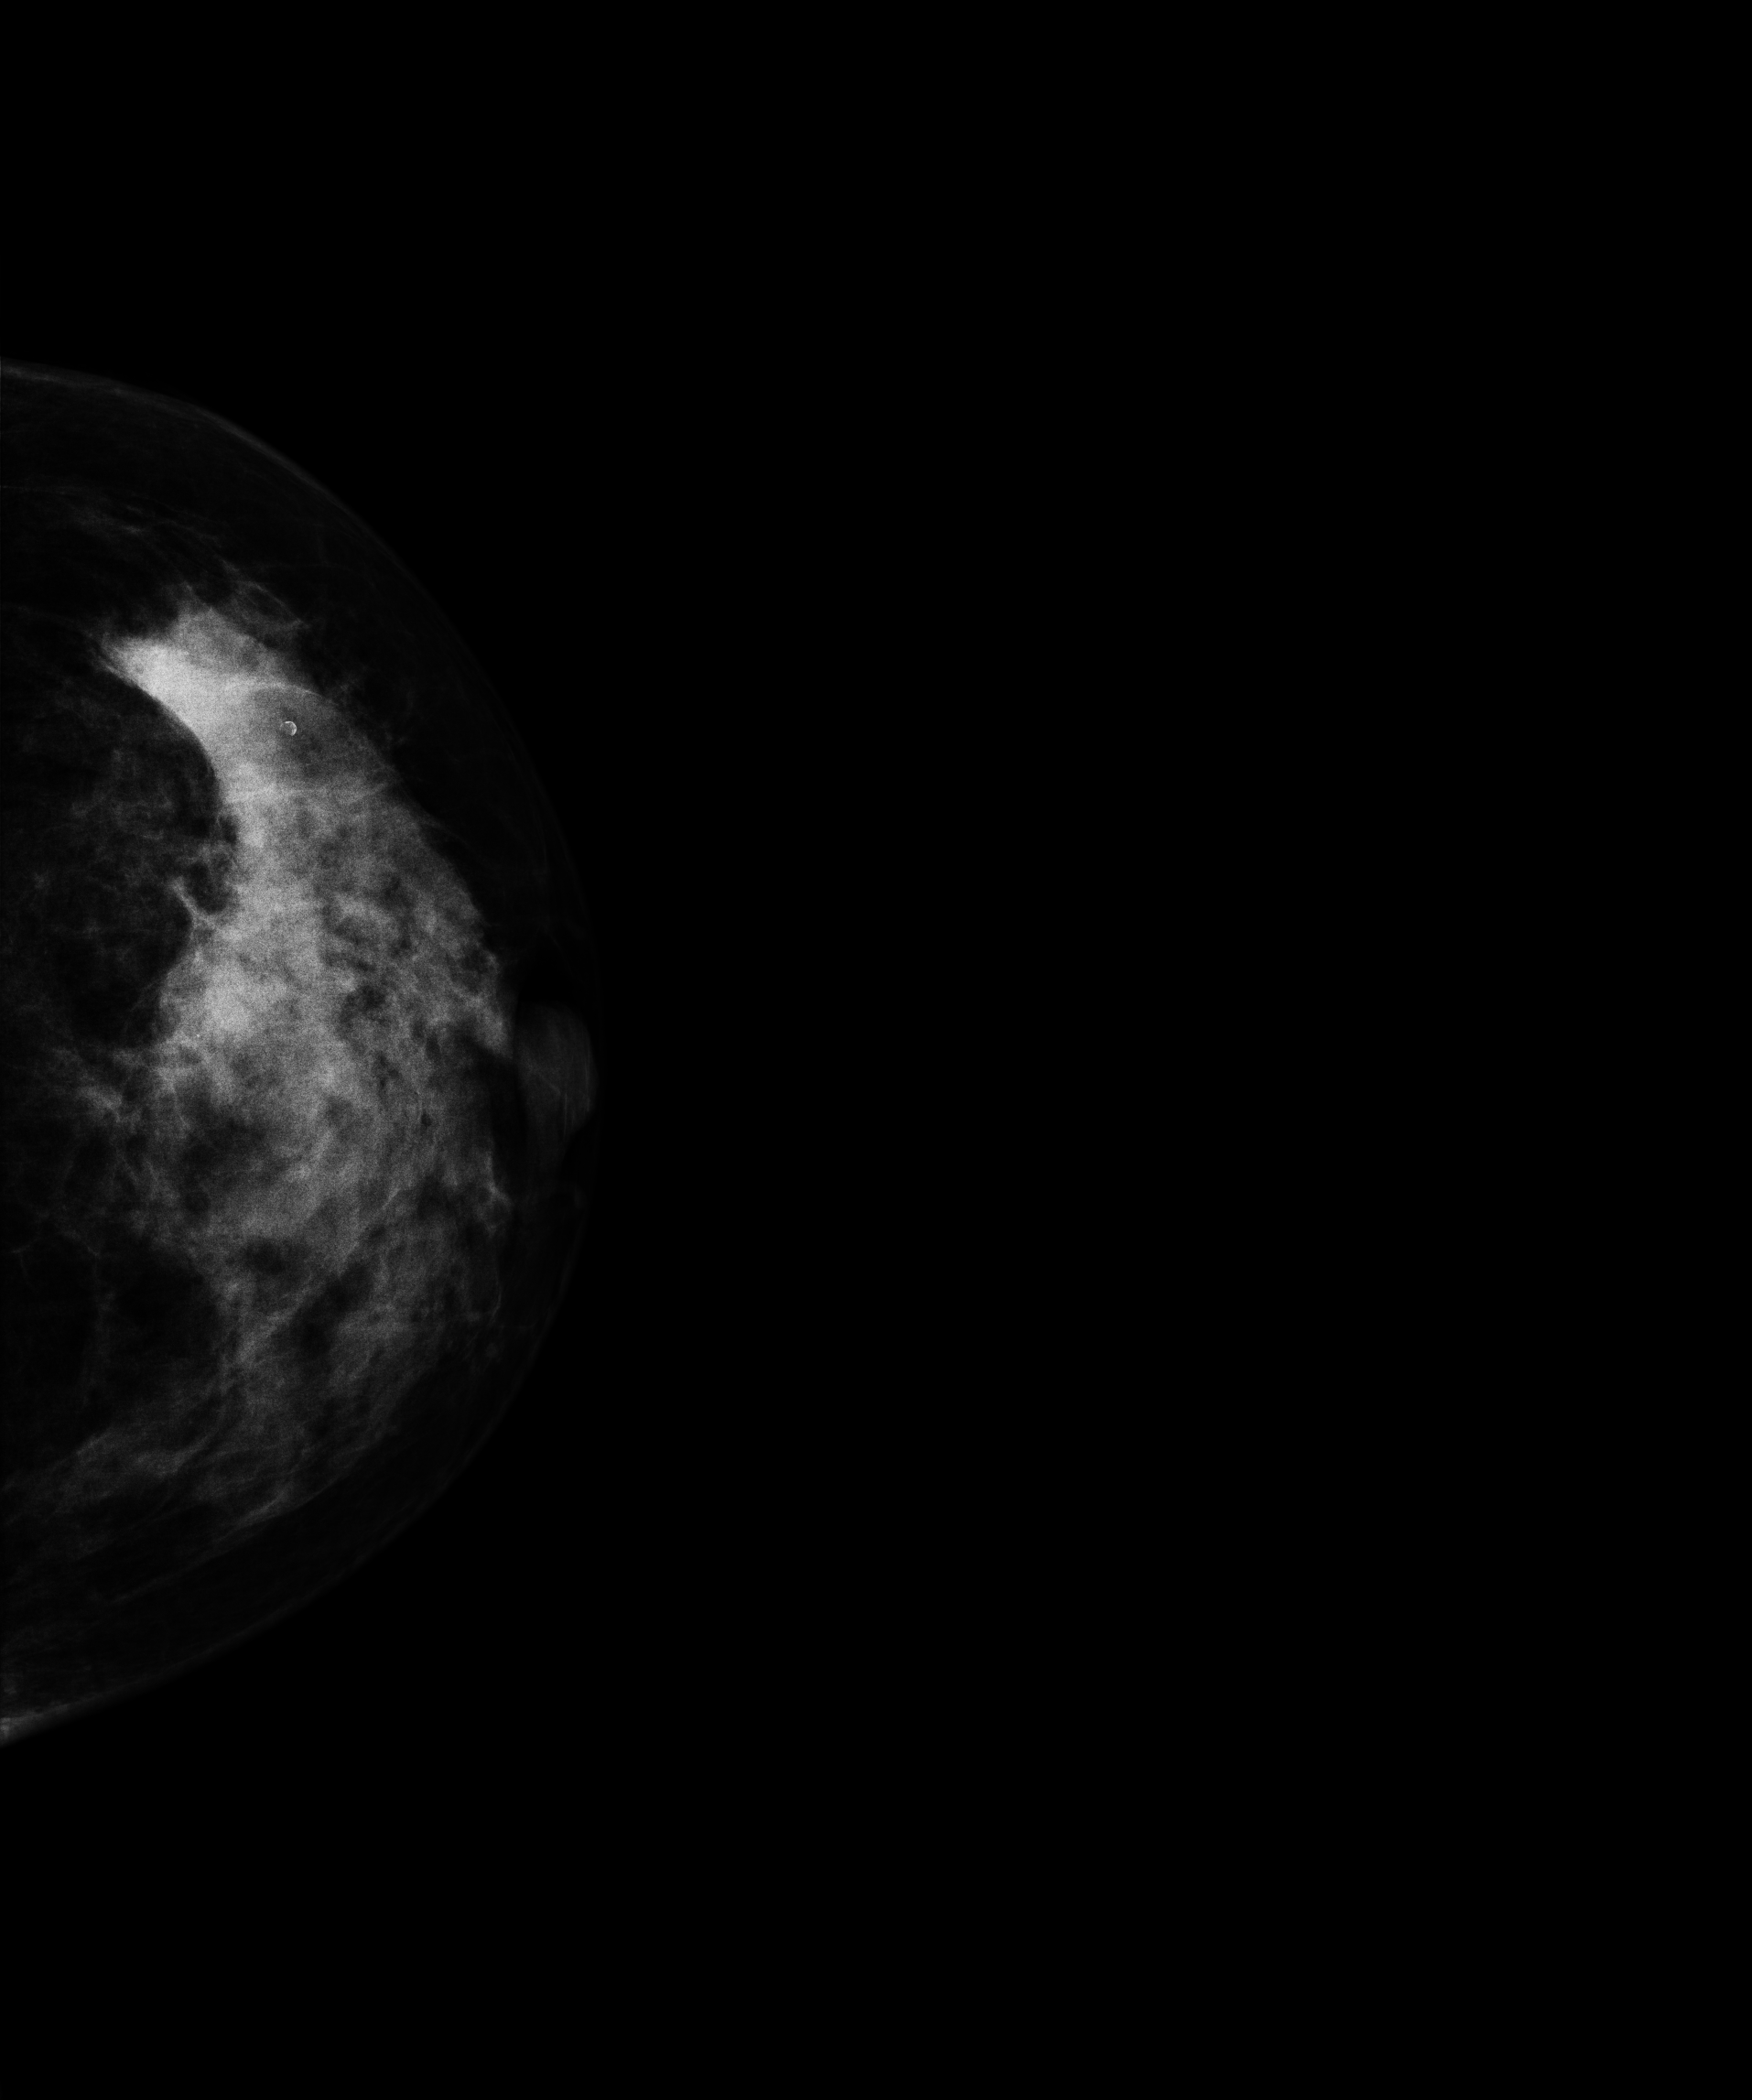
CC mammogram of the left breast. Patient age 47.
This breast has a mass, biopsy-confirmed malignant.